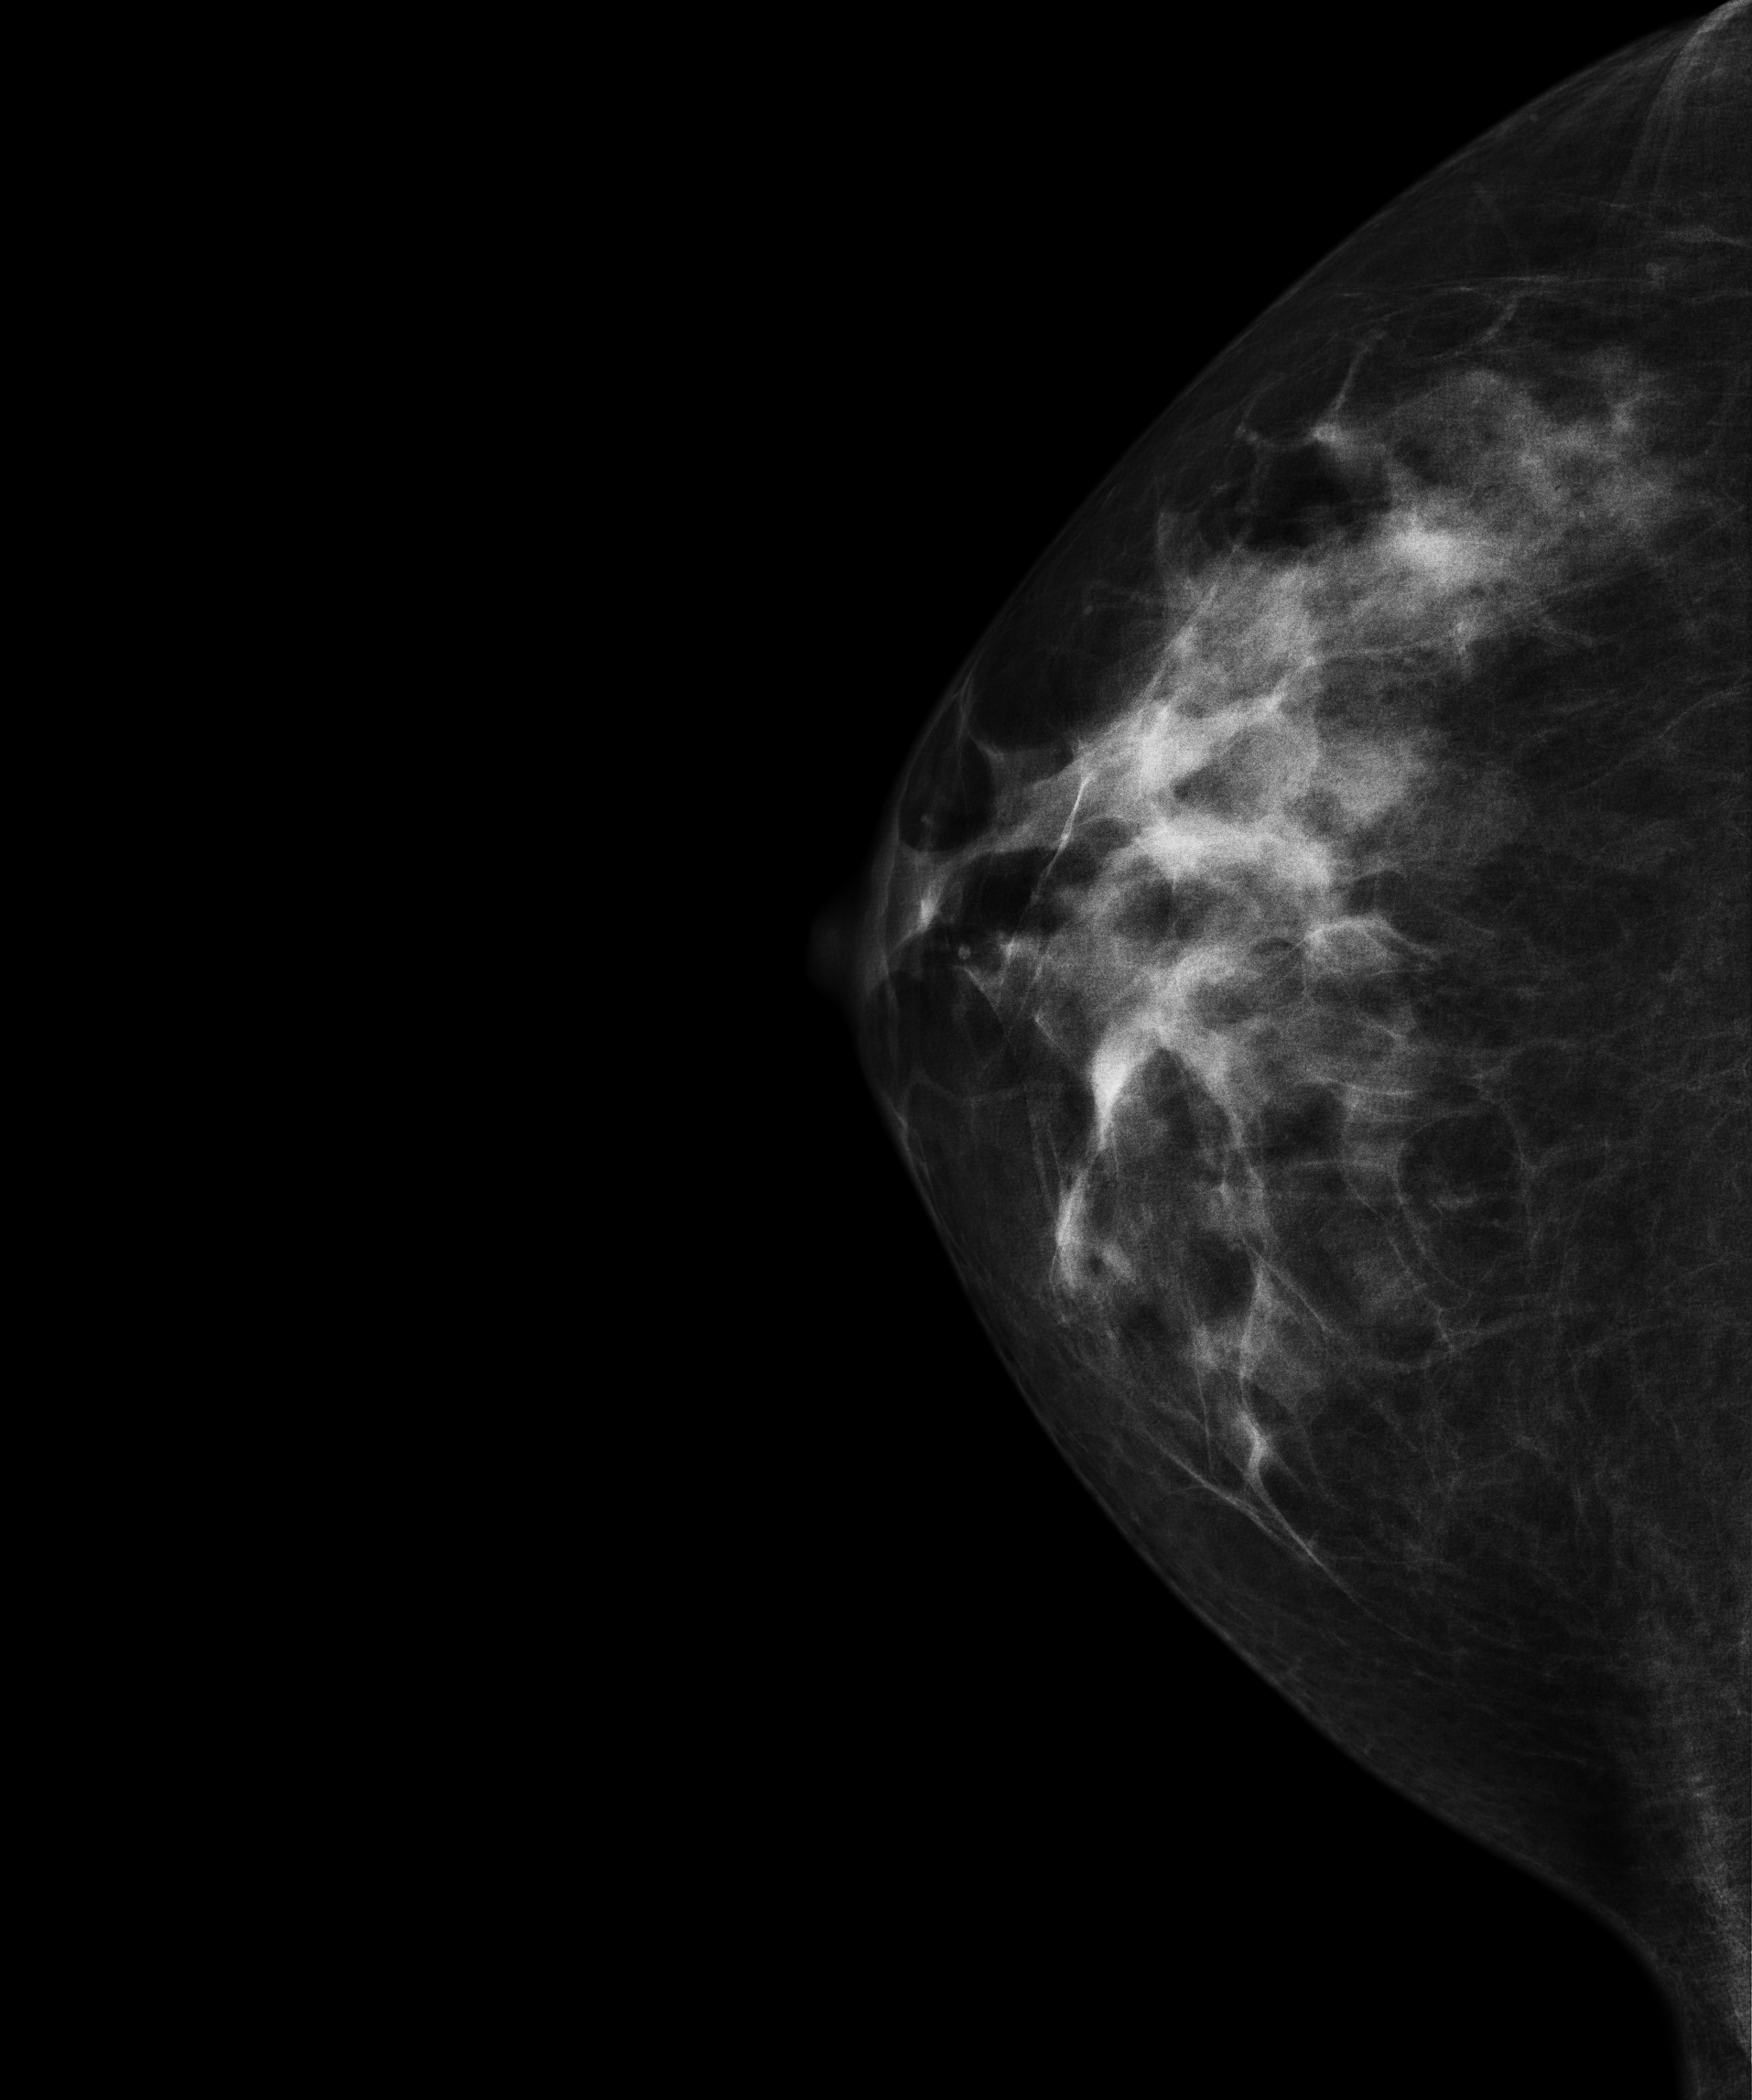
Digital mammography. Right breast, MLO projection. 51 y/o patient.
Contralateral breast — no documented abnormality on this side.